Left-breast mammogram, cranio-caudal. 31-year-old patient.
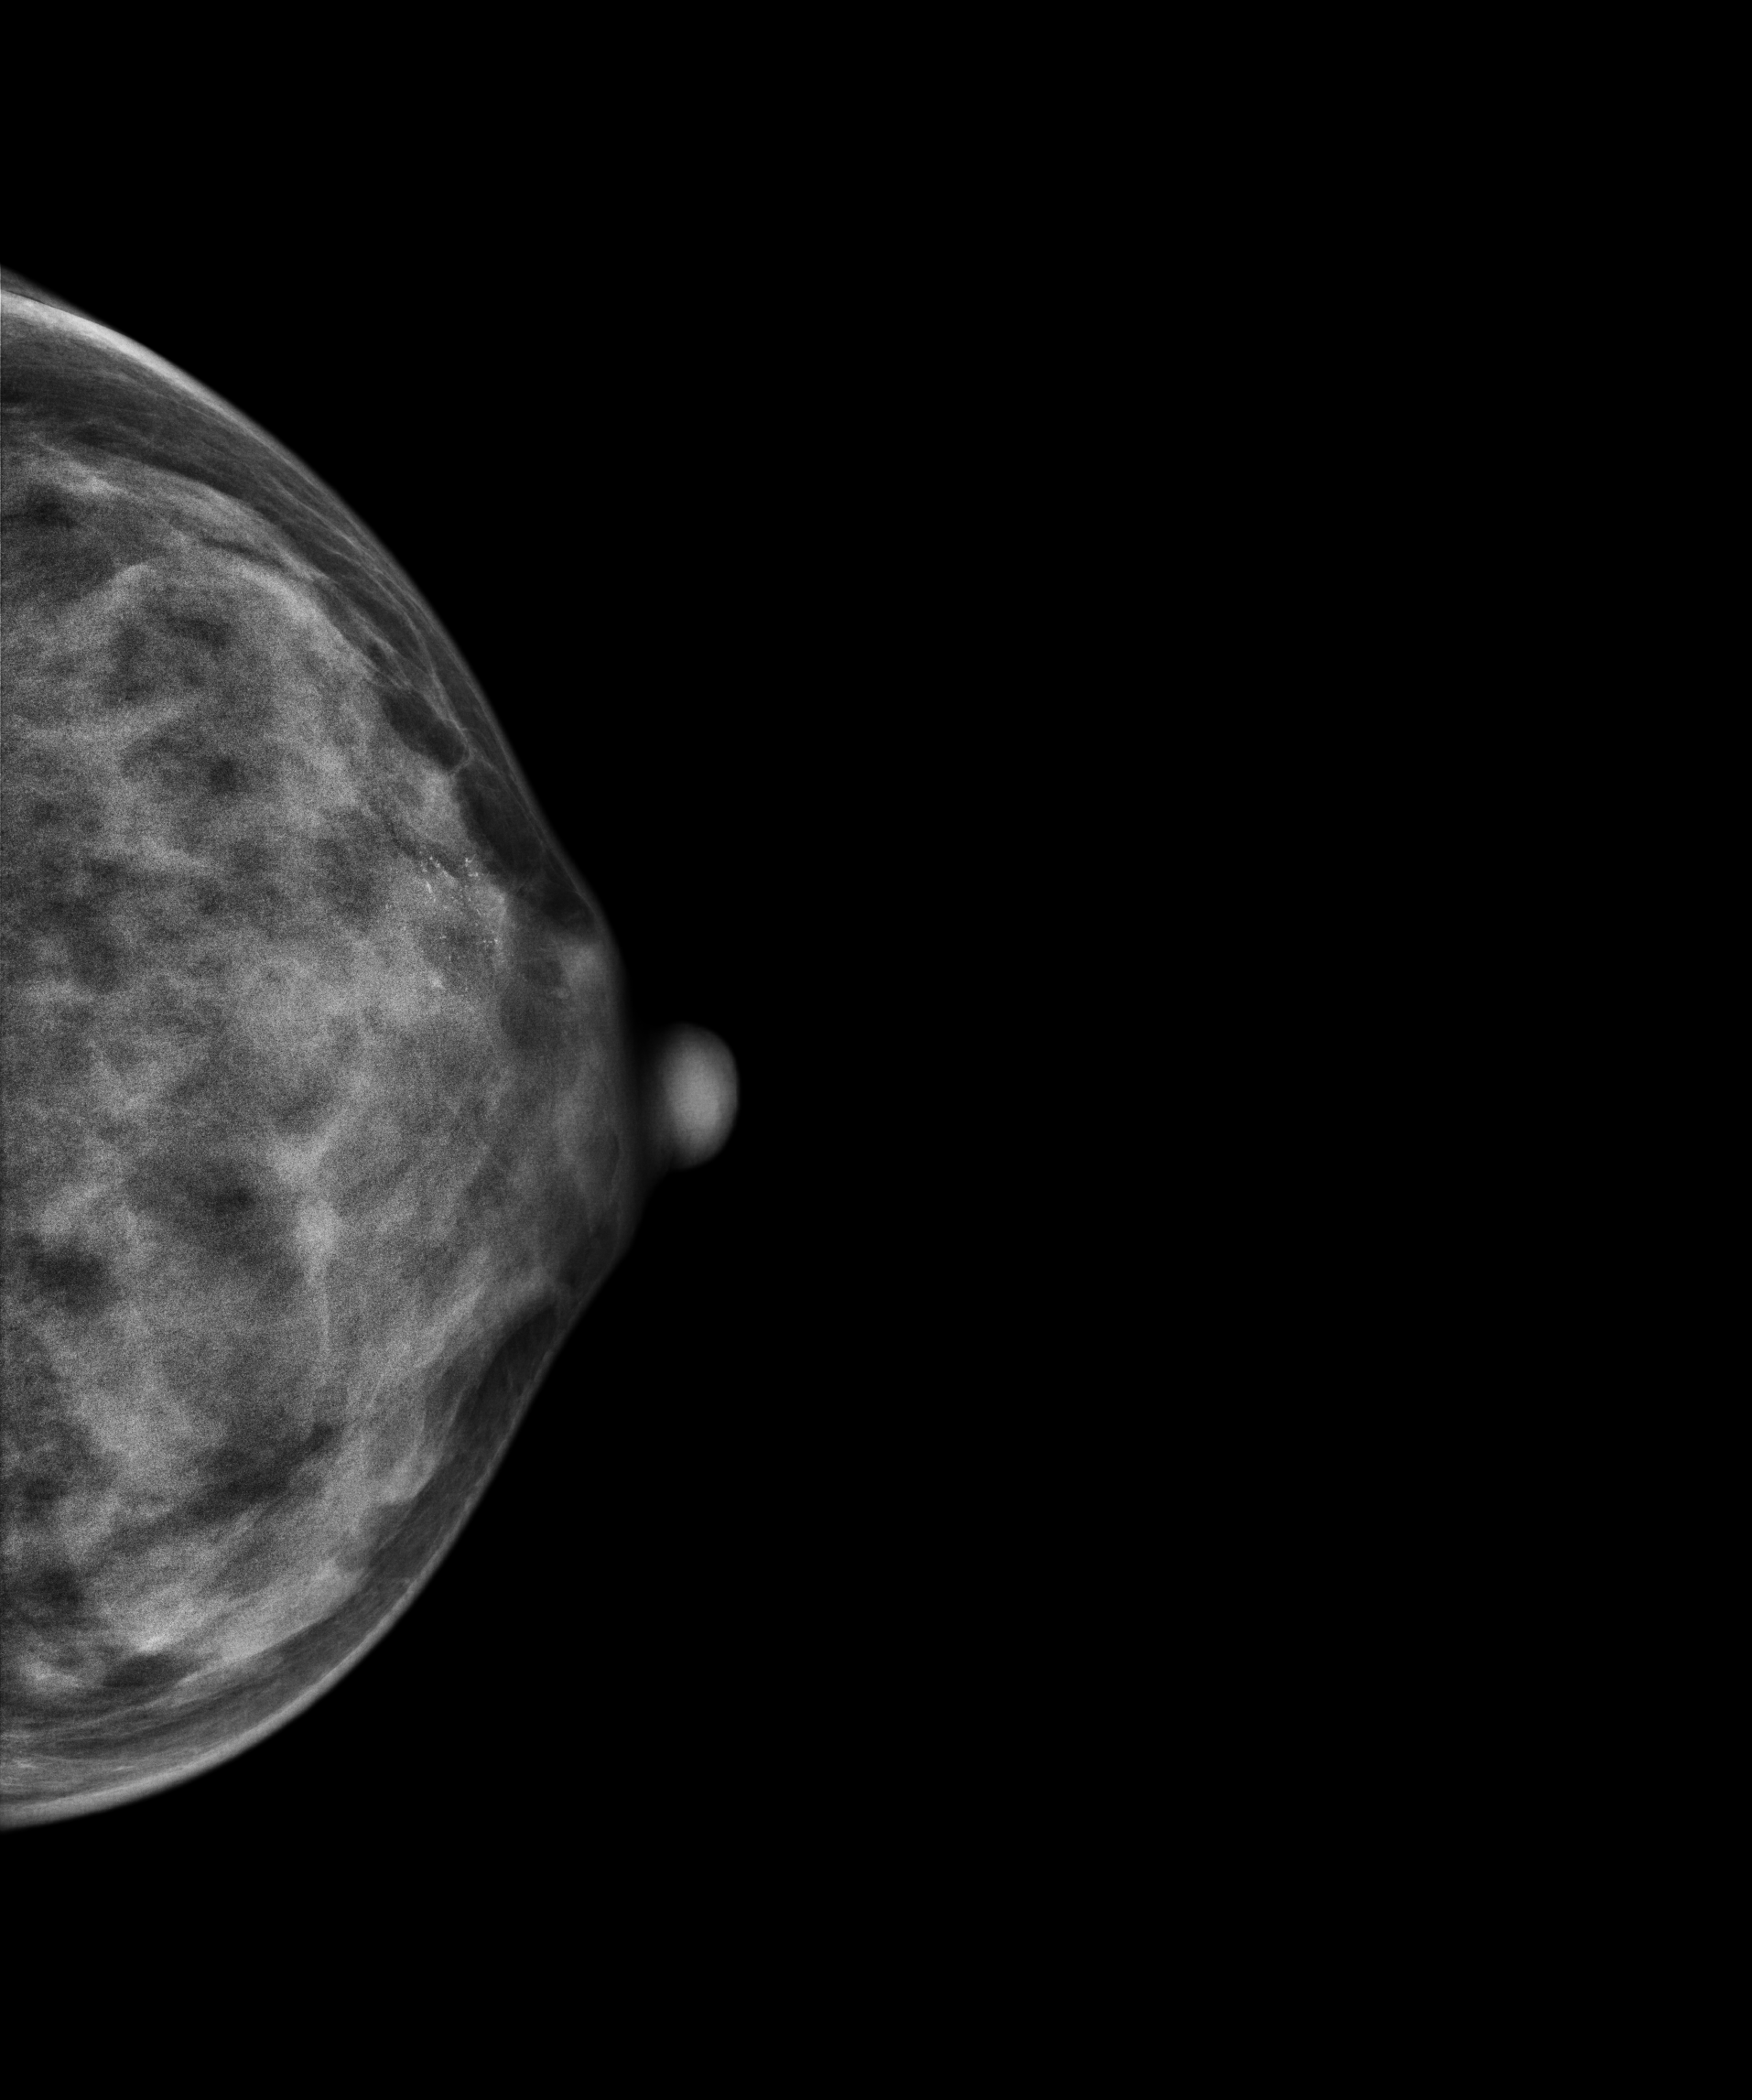
This breast has calcifications, biopsy-confirmed malignant.